Mammogram, left breast, MLO view. Patient age 56.
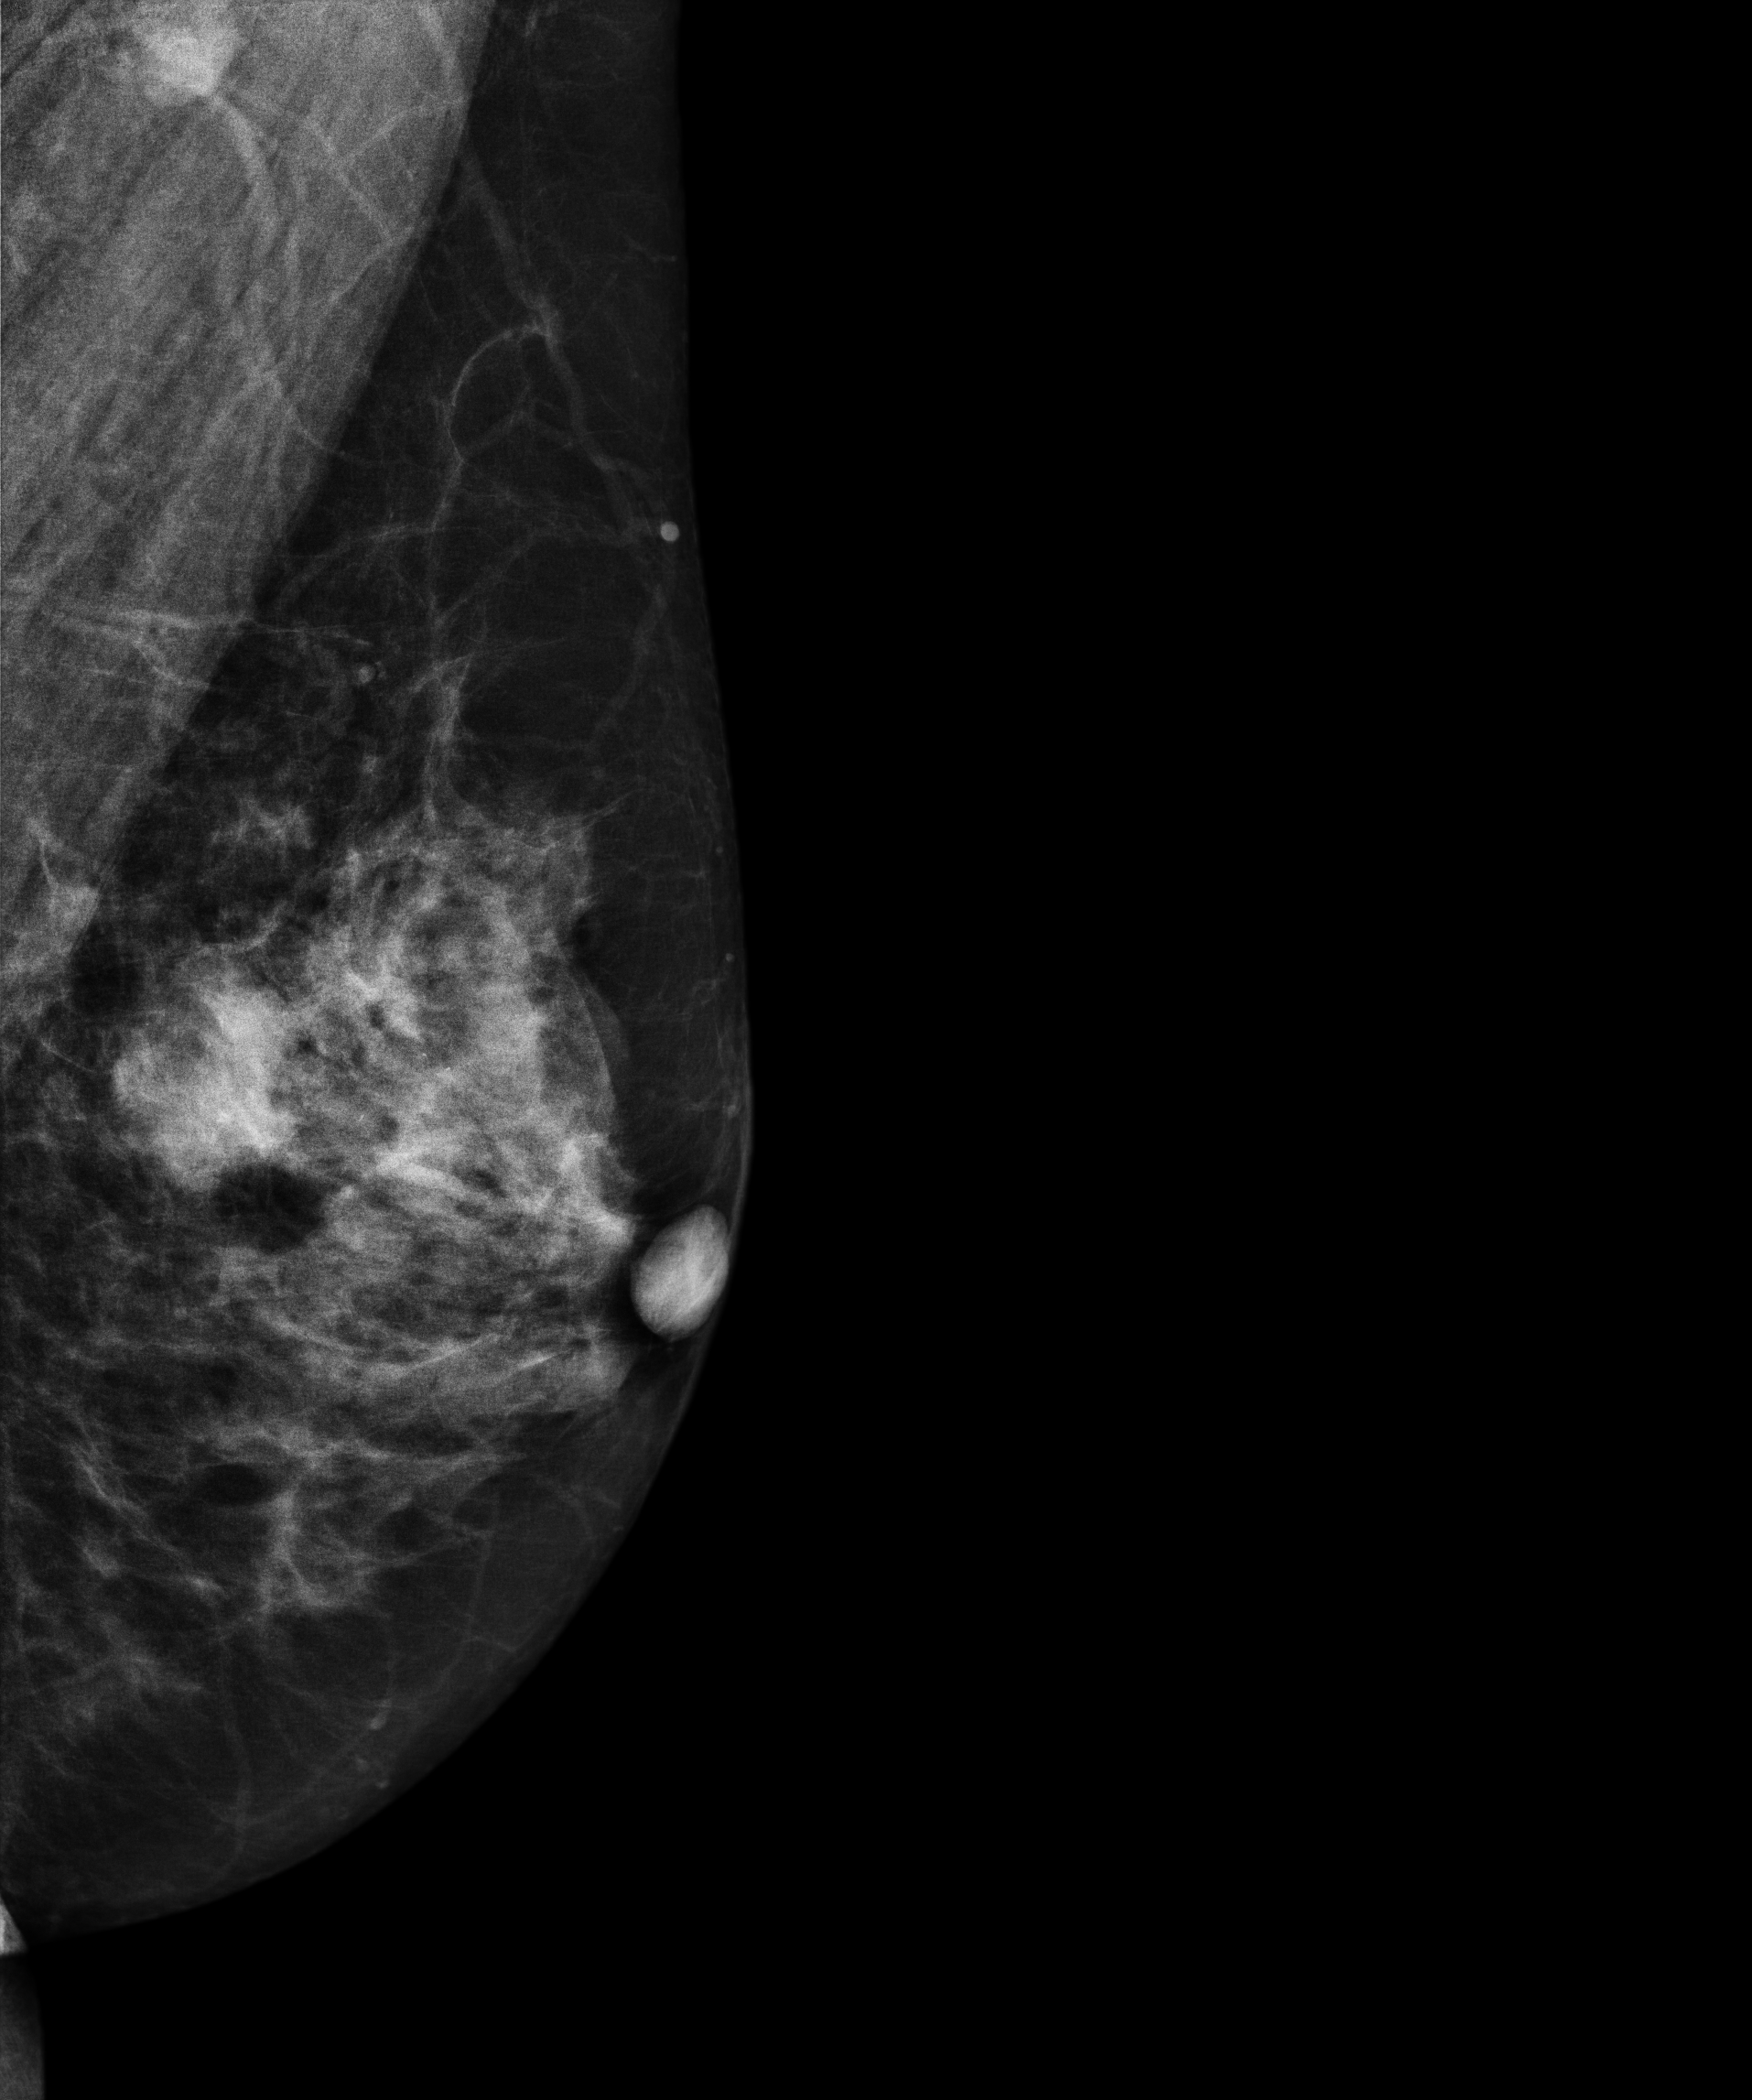
This breast has a mass, pathology-confirmed malignant. Molecular subtype: luminal B.